Right-breast mammogram, medio-lateral oblique. Patient age 66.
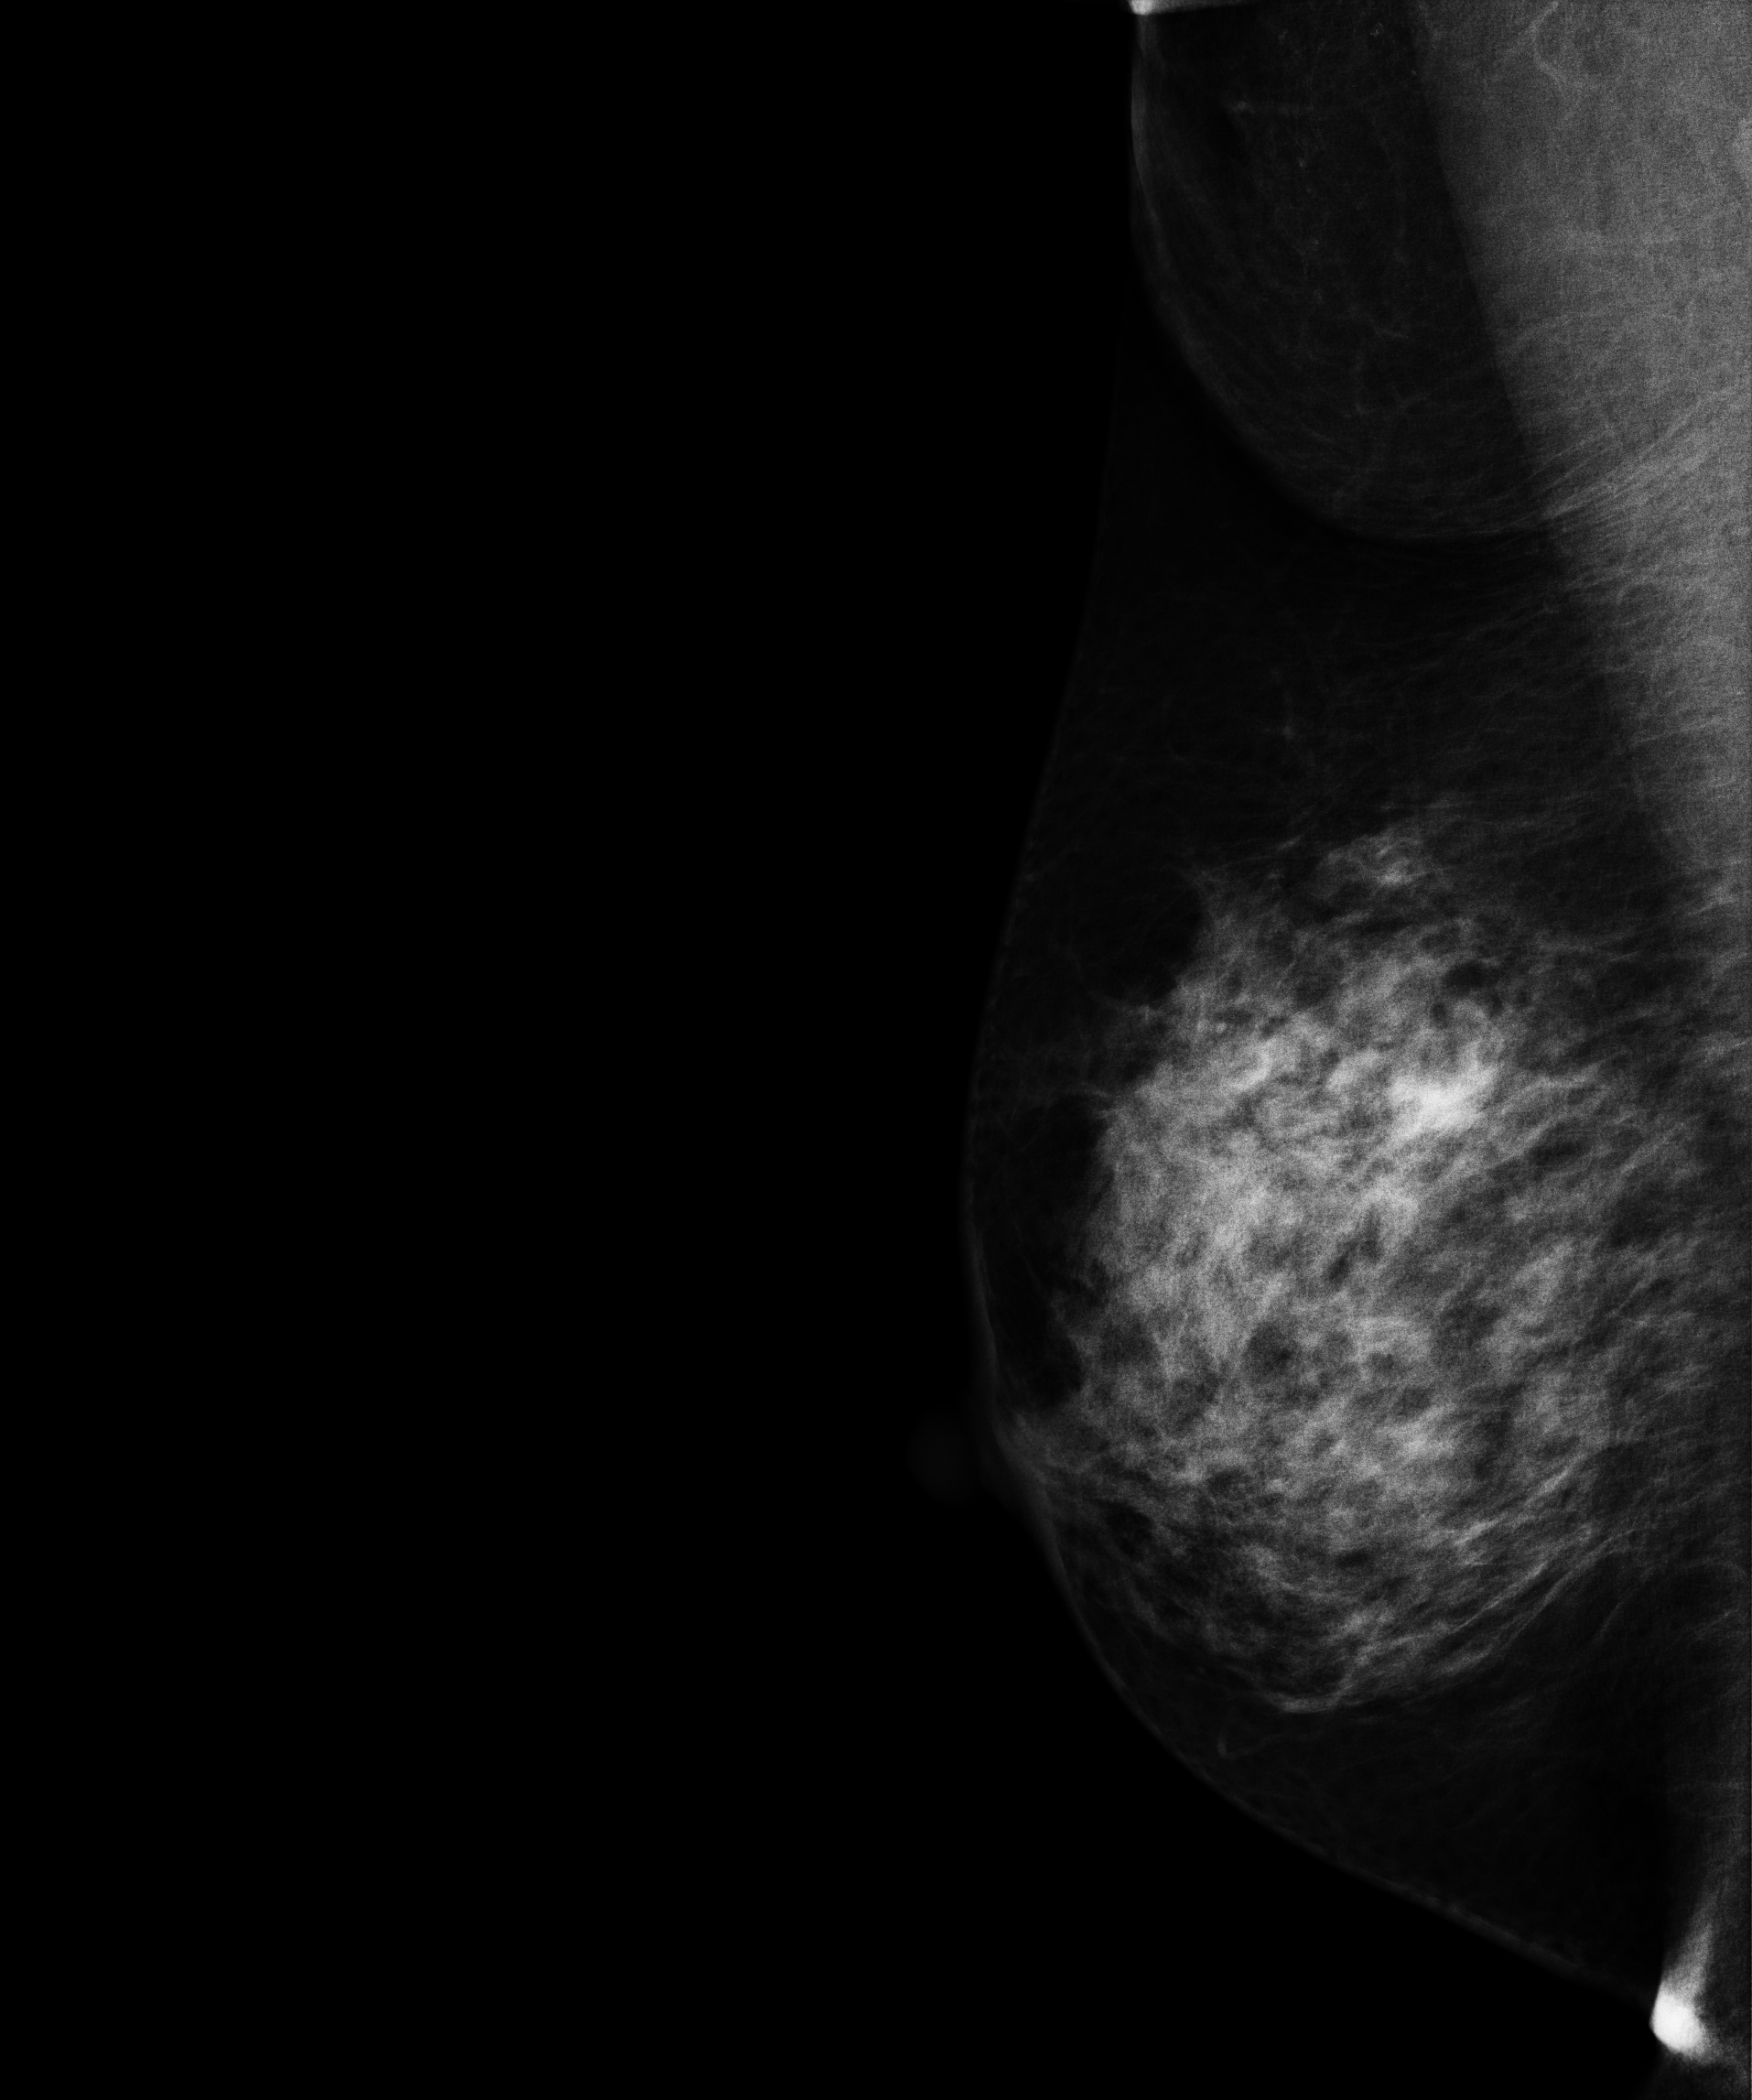
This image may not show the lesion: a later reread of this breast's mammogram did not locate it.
This breast has a mass, biopsy-proven benign.